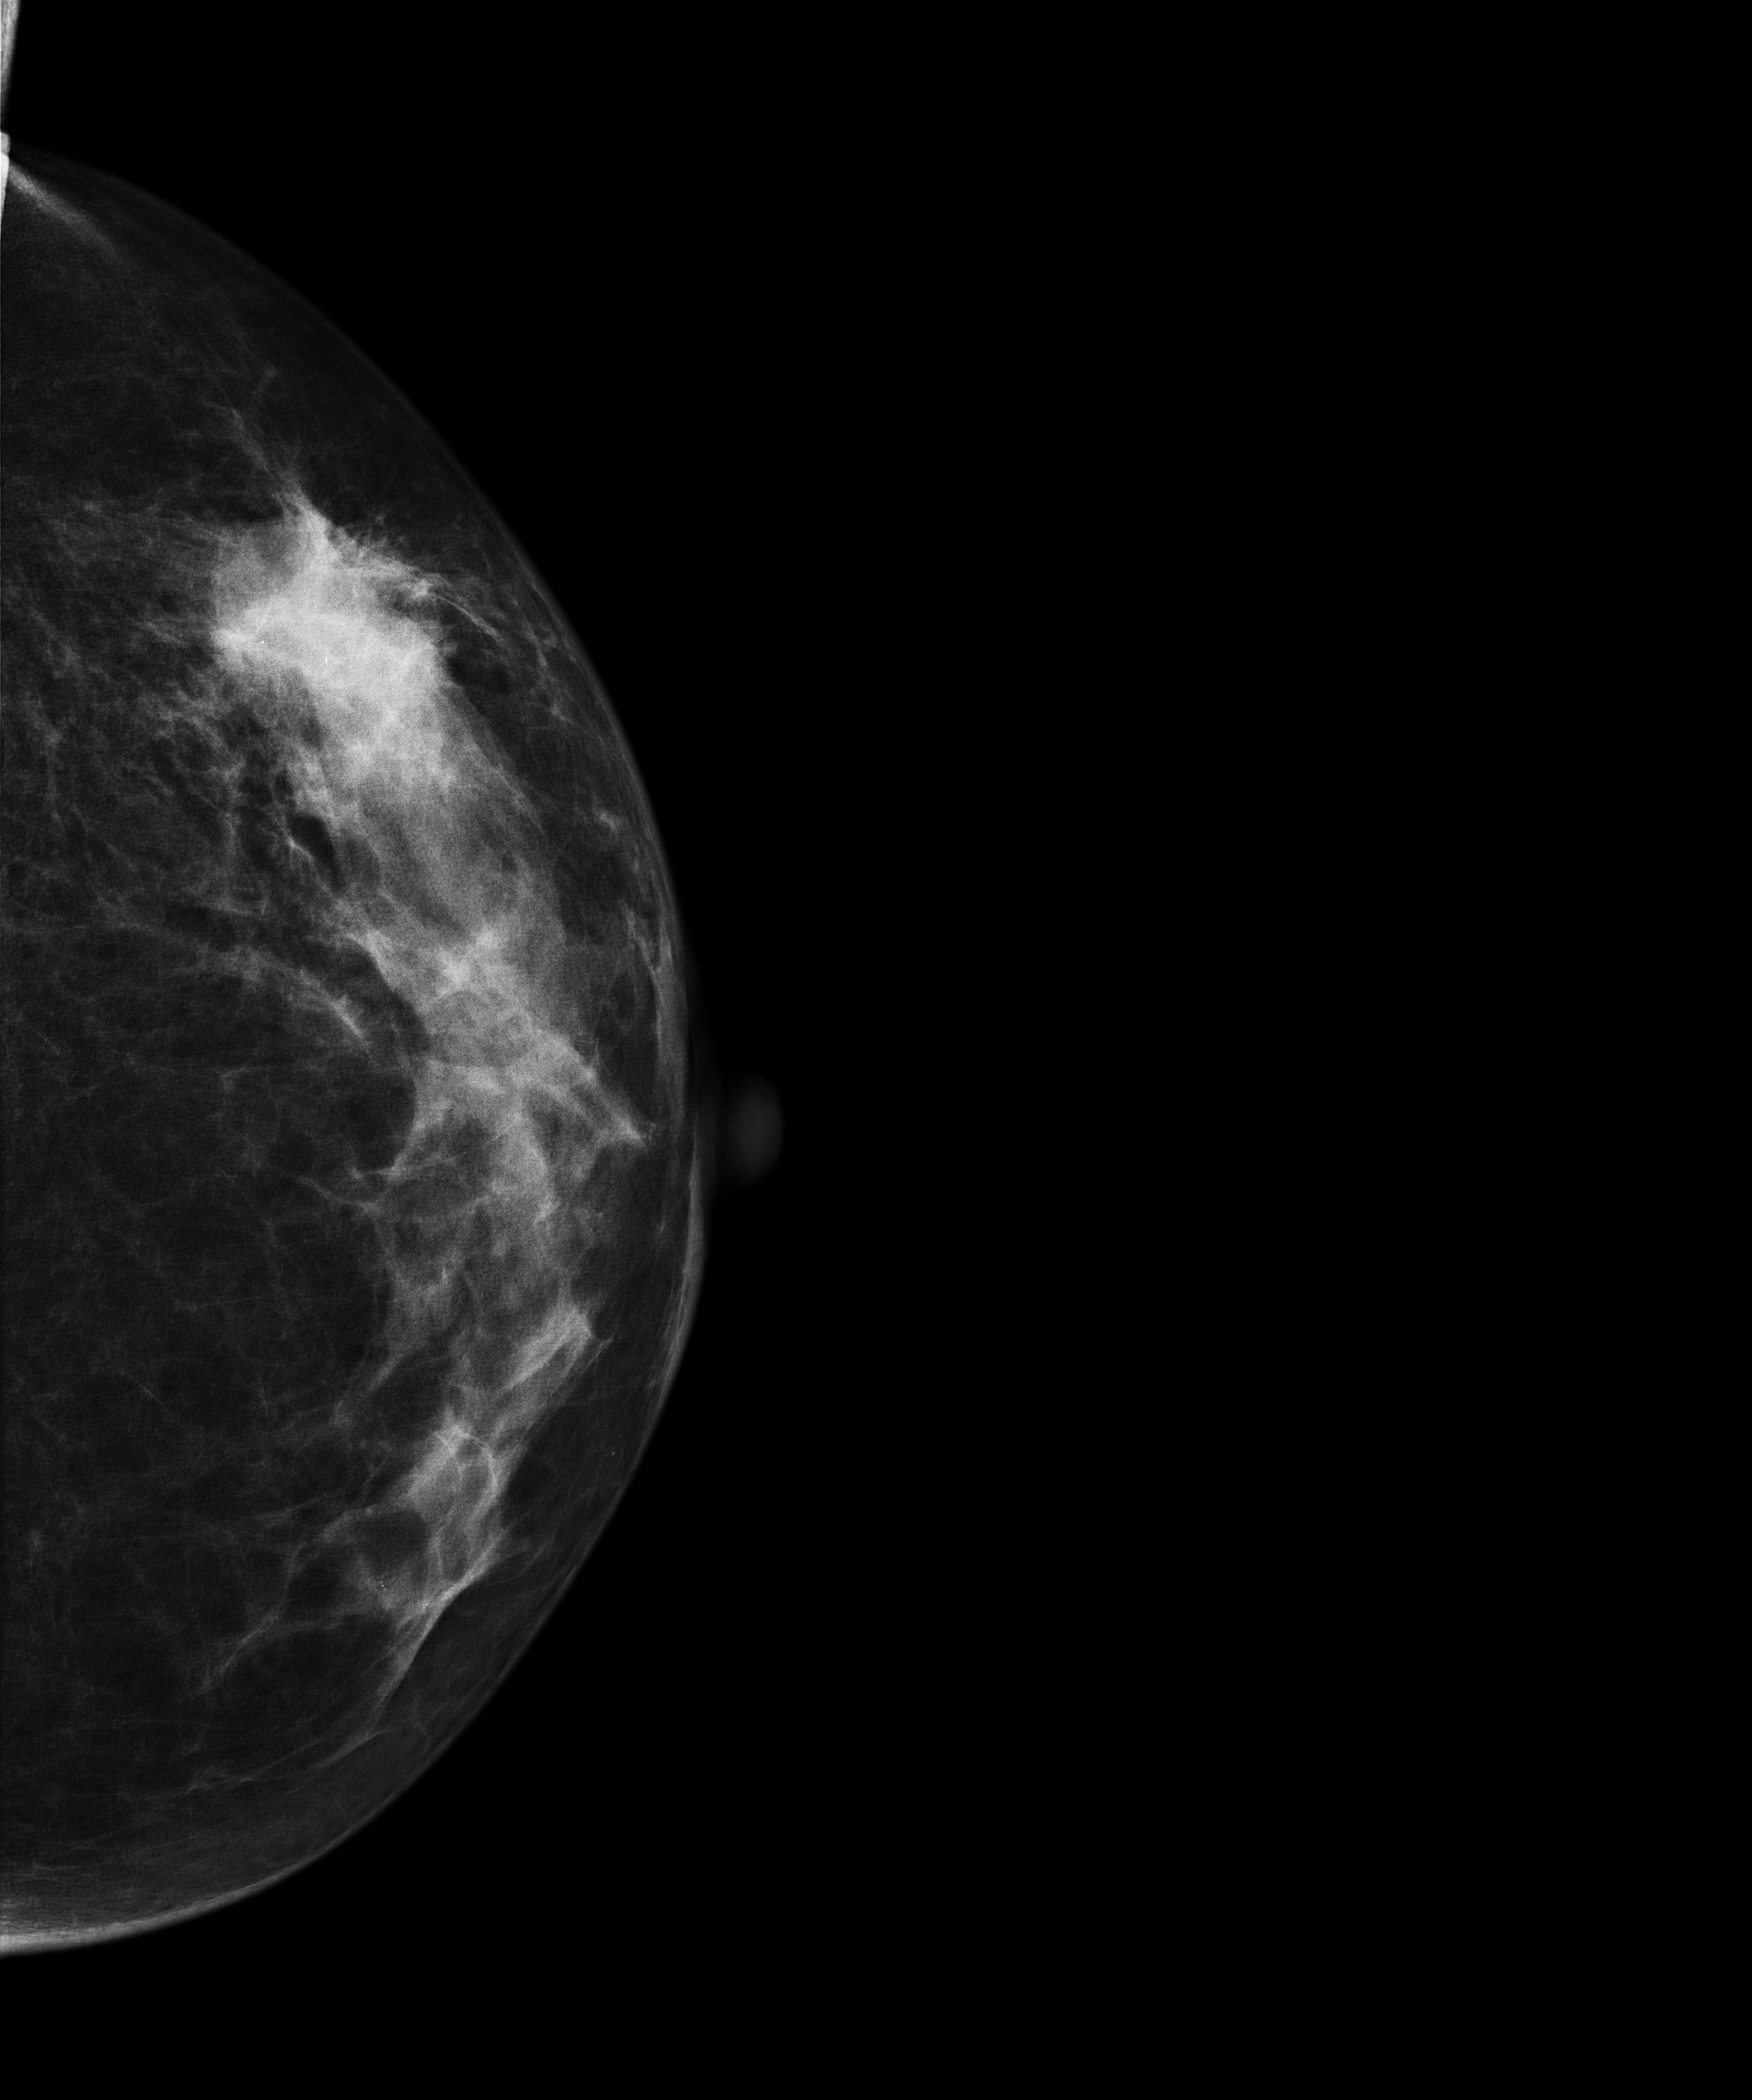
Mammogram — left cranio-caudal. 56 y/o patient.
This breast has a mass and calcifications, biopsy-proven malignant. Molecular subtype: luminal B.